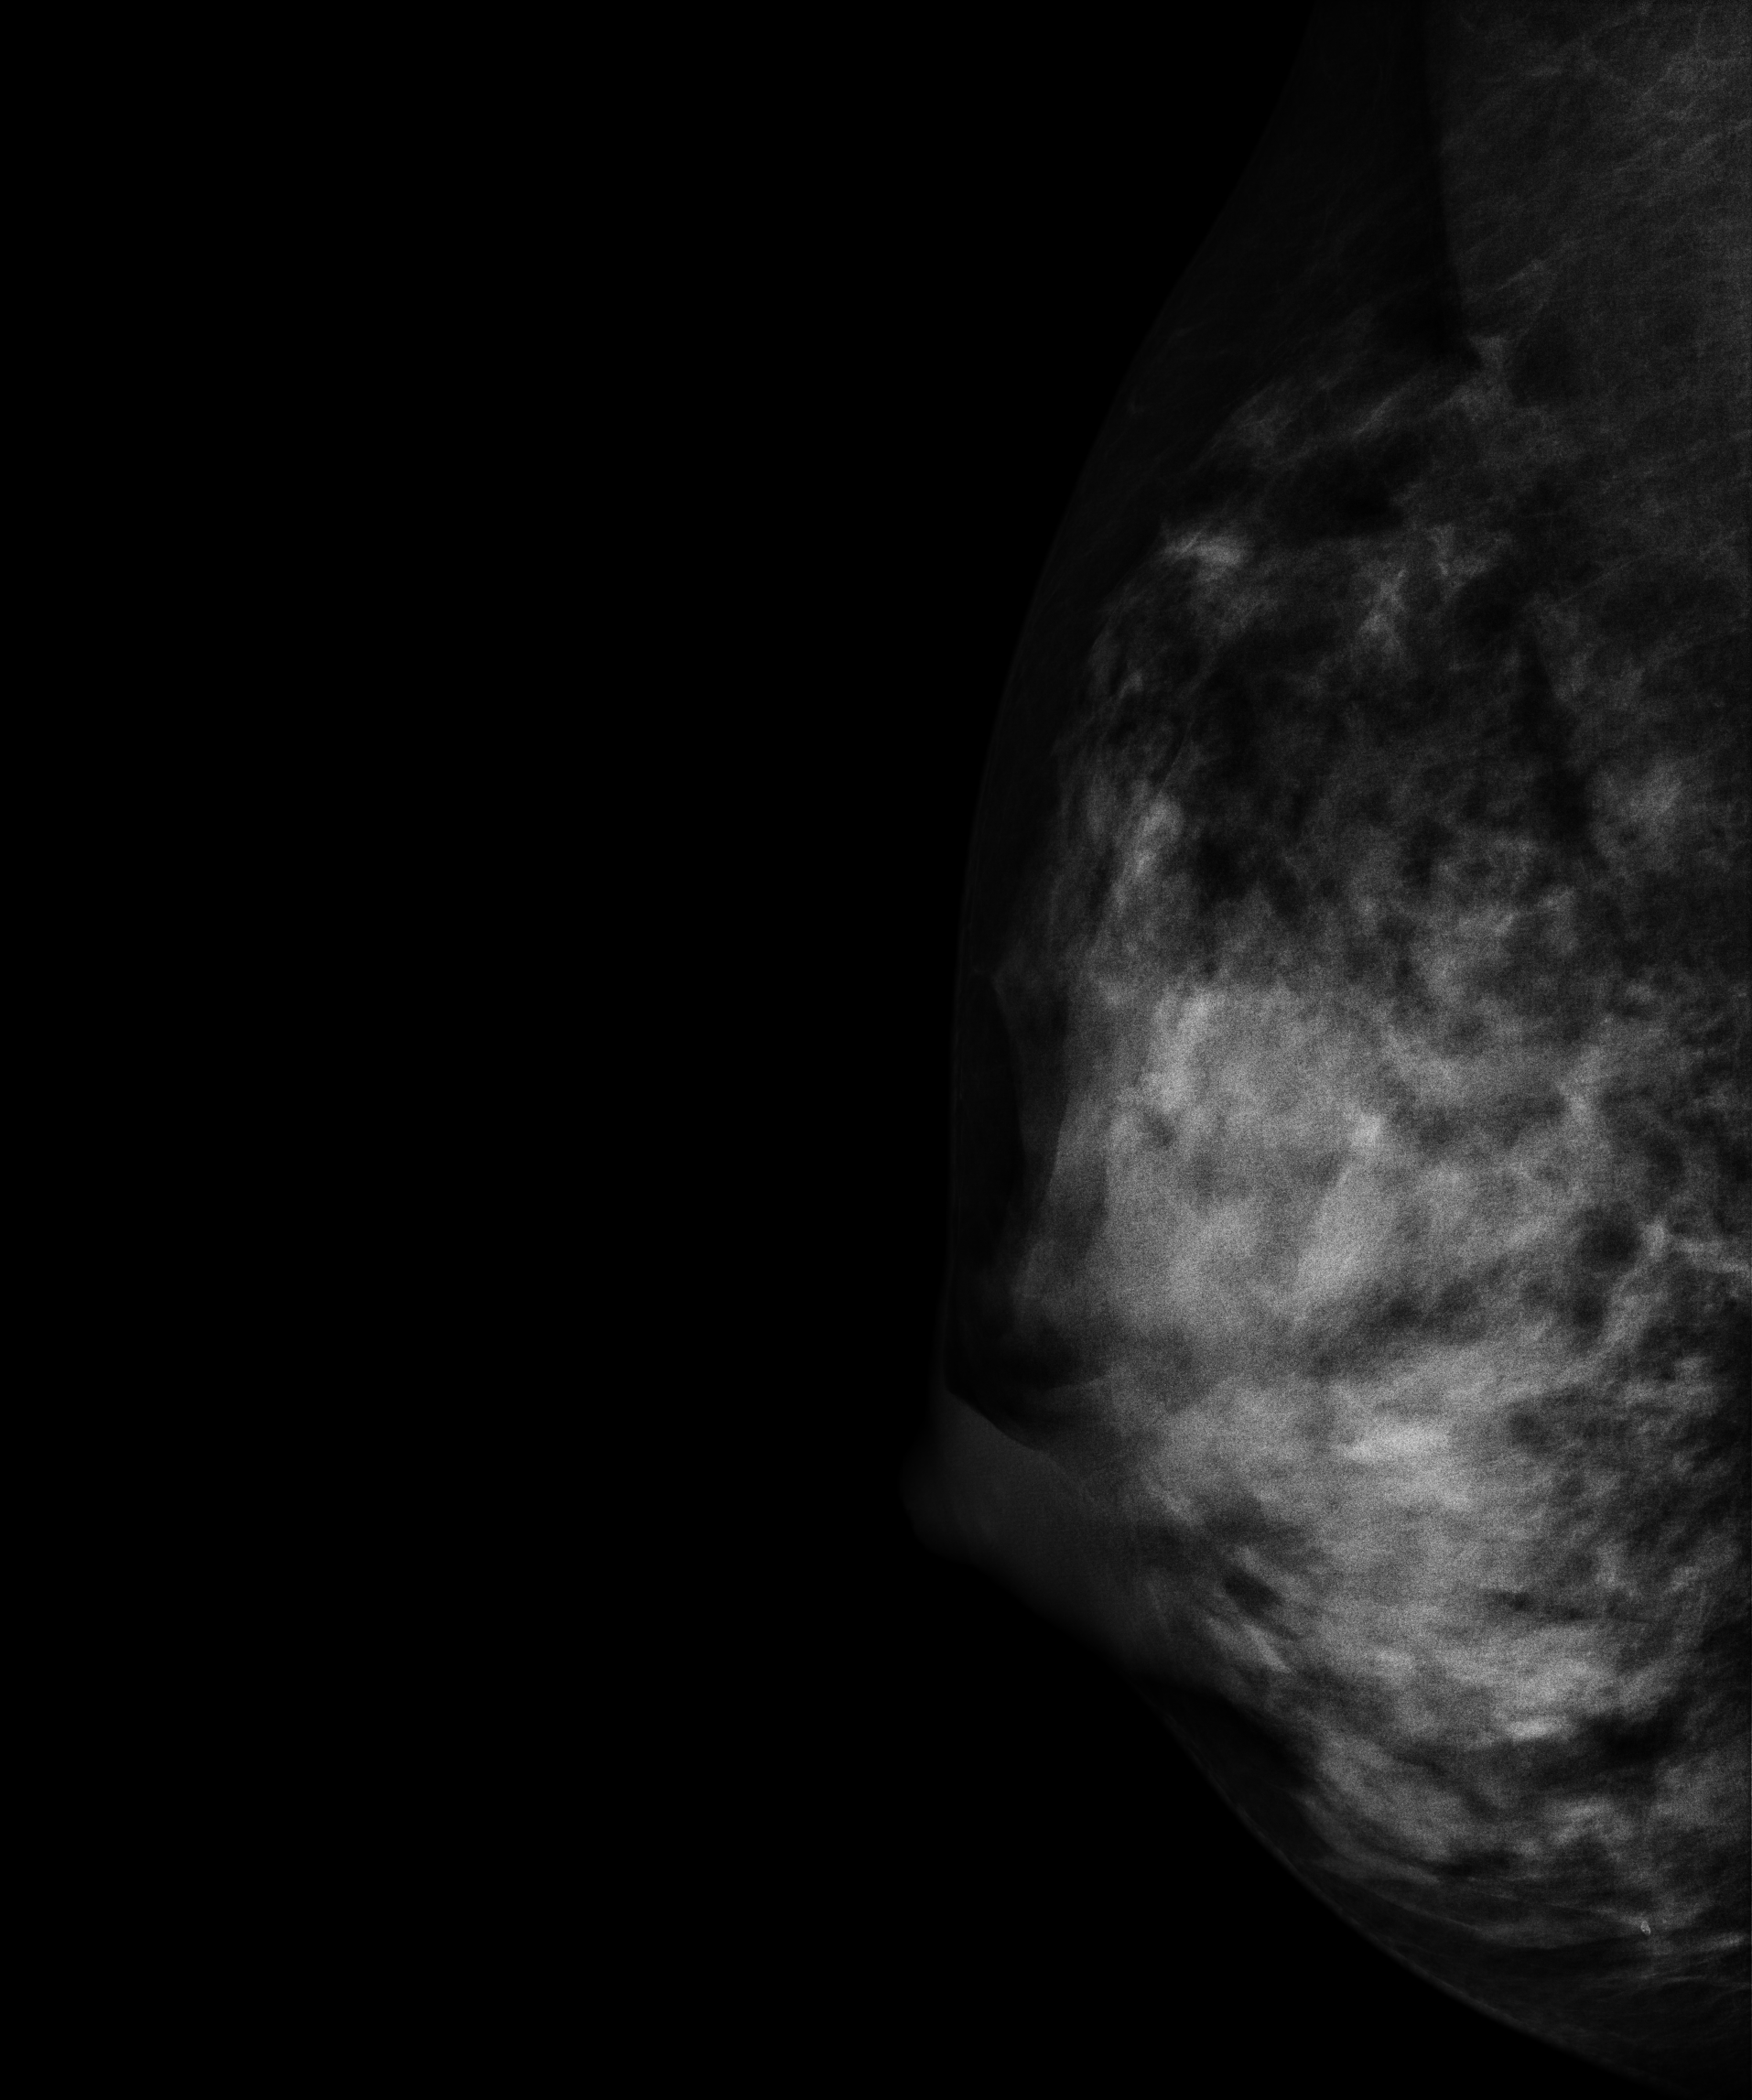
Mammogram, right breast, medio-lateral oblique view. Patient age 32.
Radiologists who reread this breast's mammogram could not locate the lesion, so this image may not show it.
This breast has a mass, biopsy-proven benign.